Mammogram, left breast, cranio-caudal view. Patient age 42.
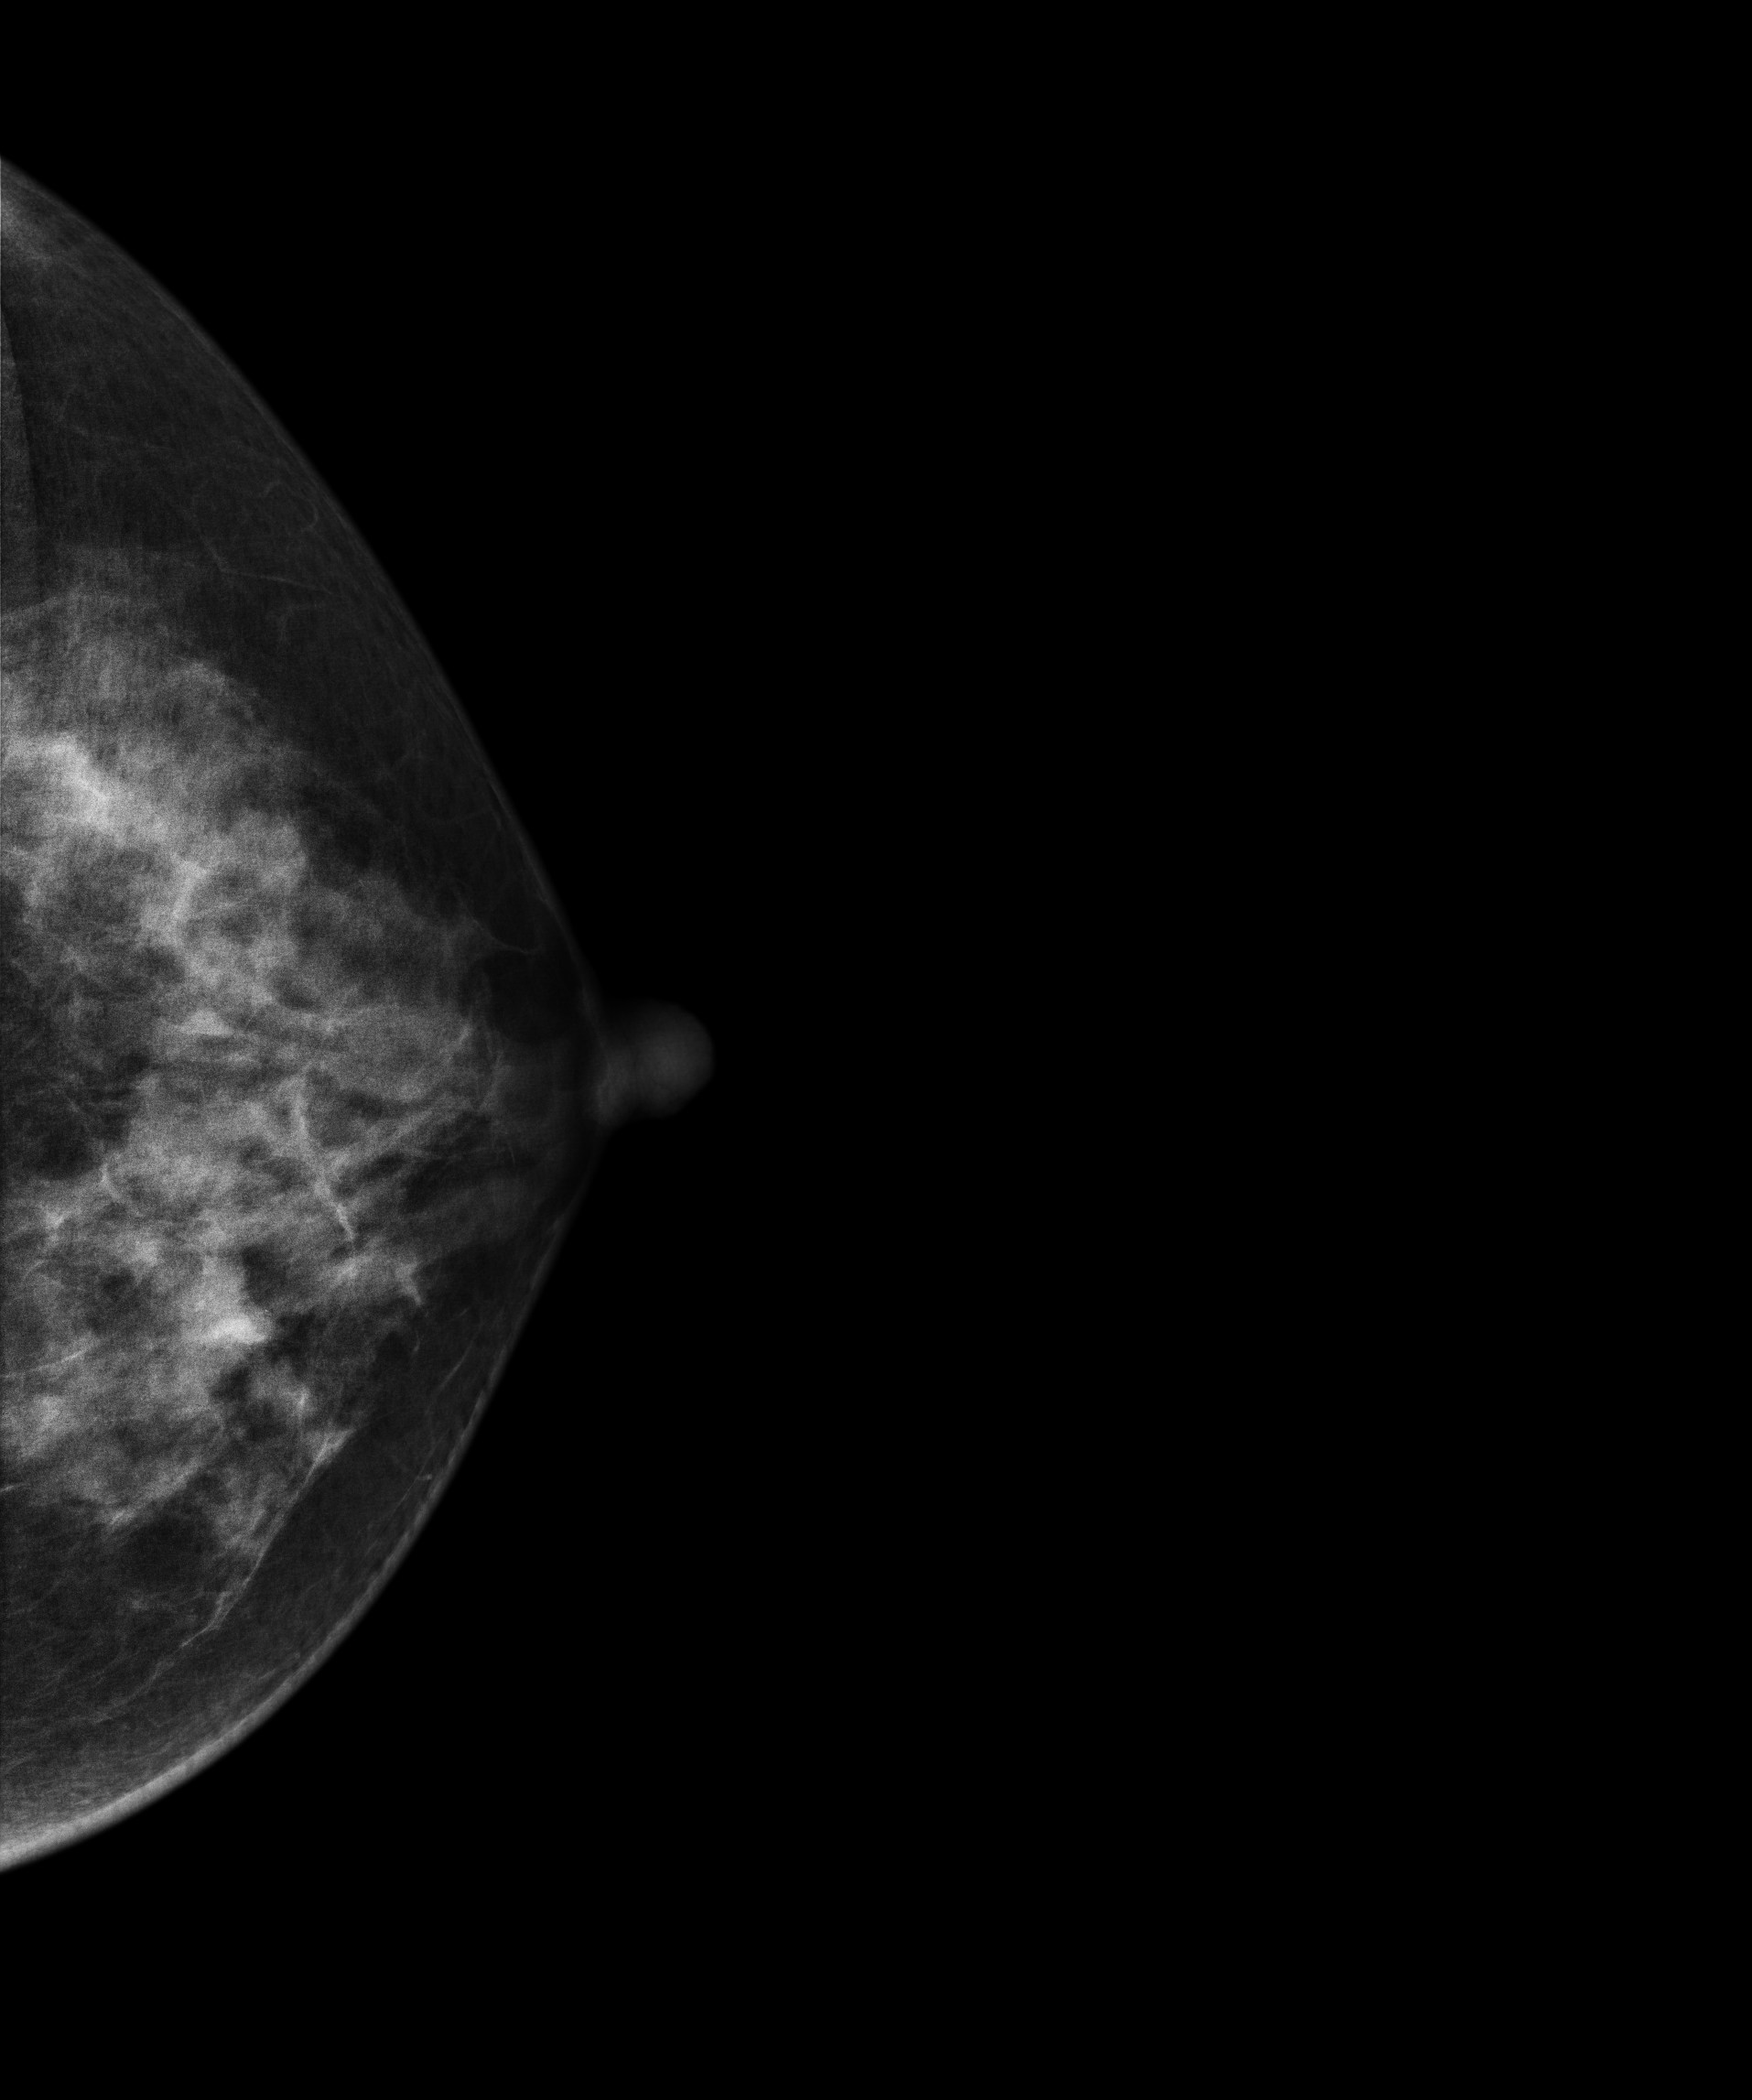
Contralateral breast — no documented abnormality on this side.